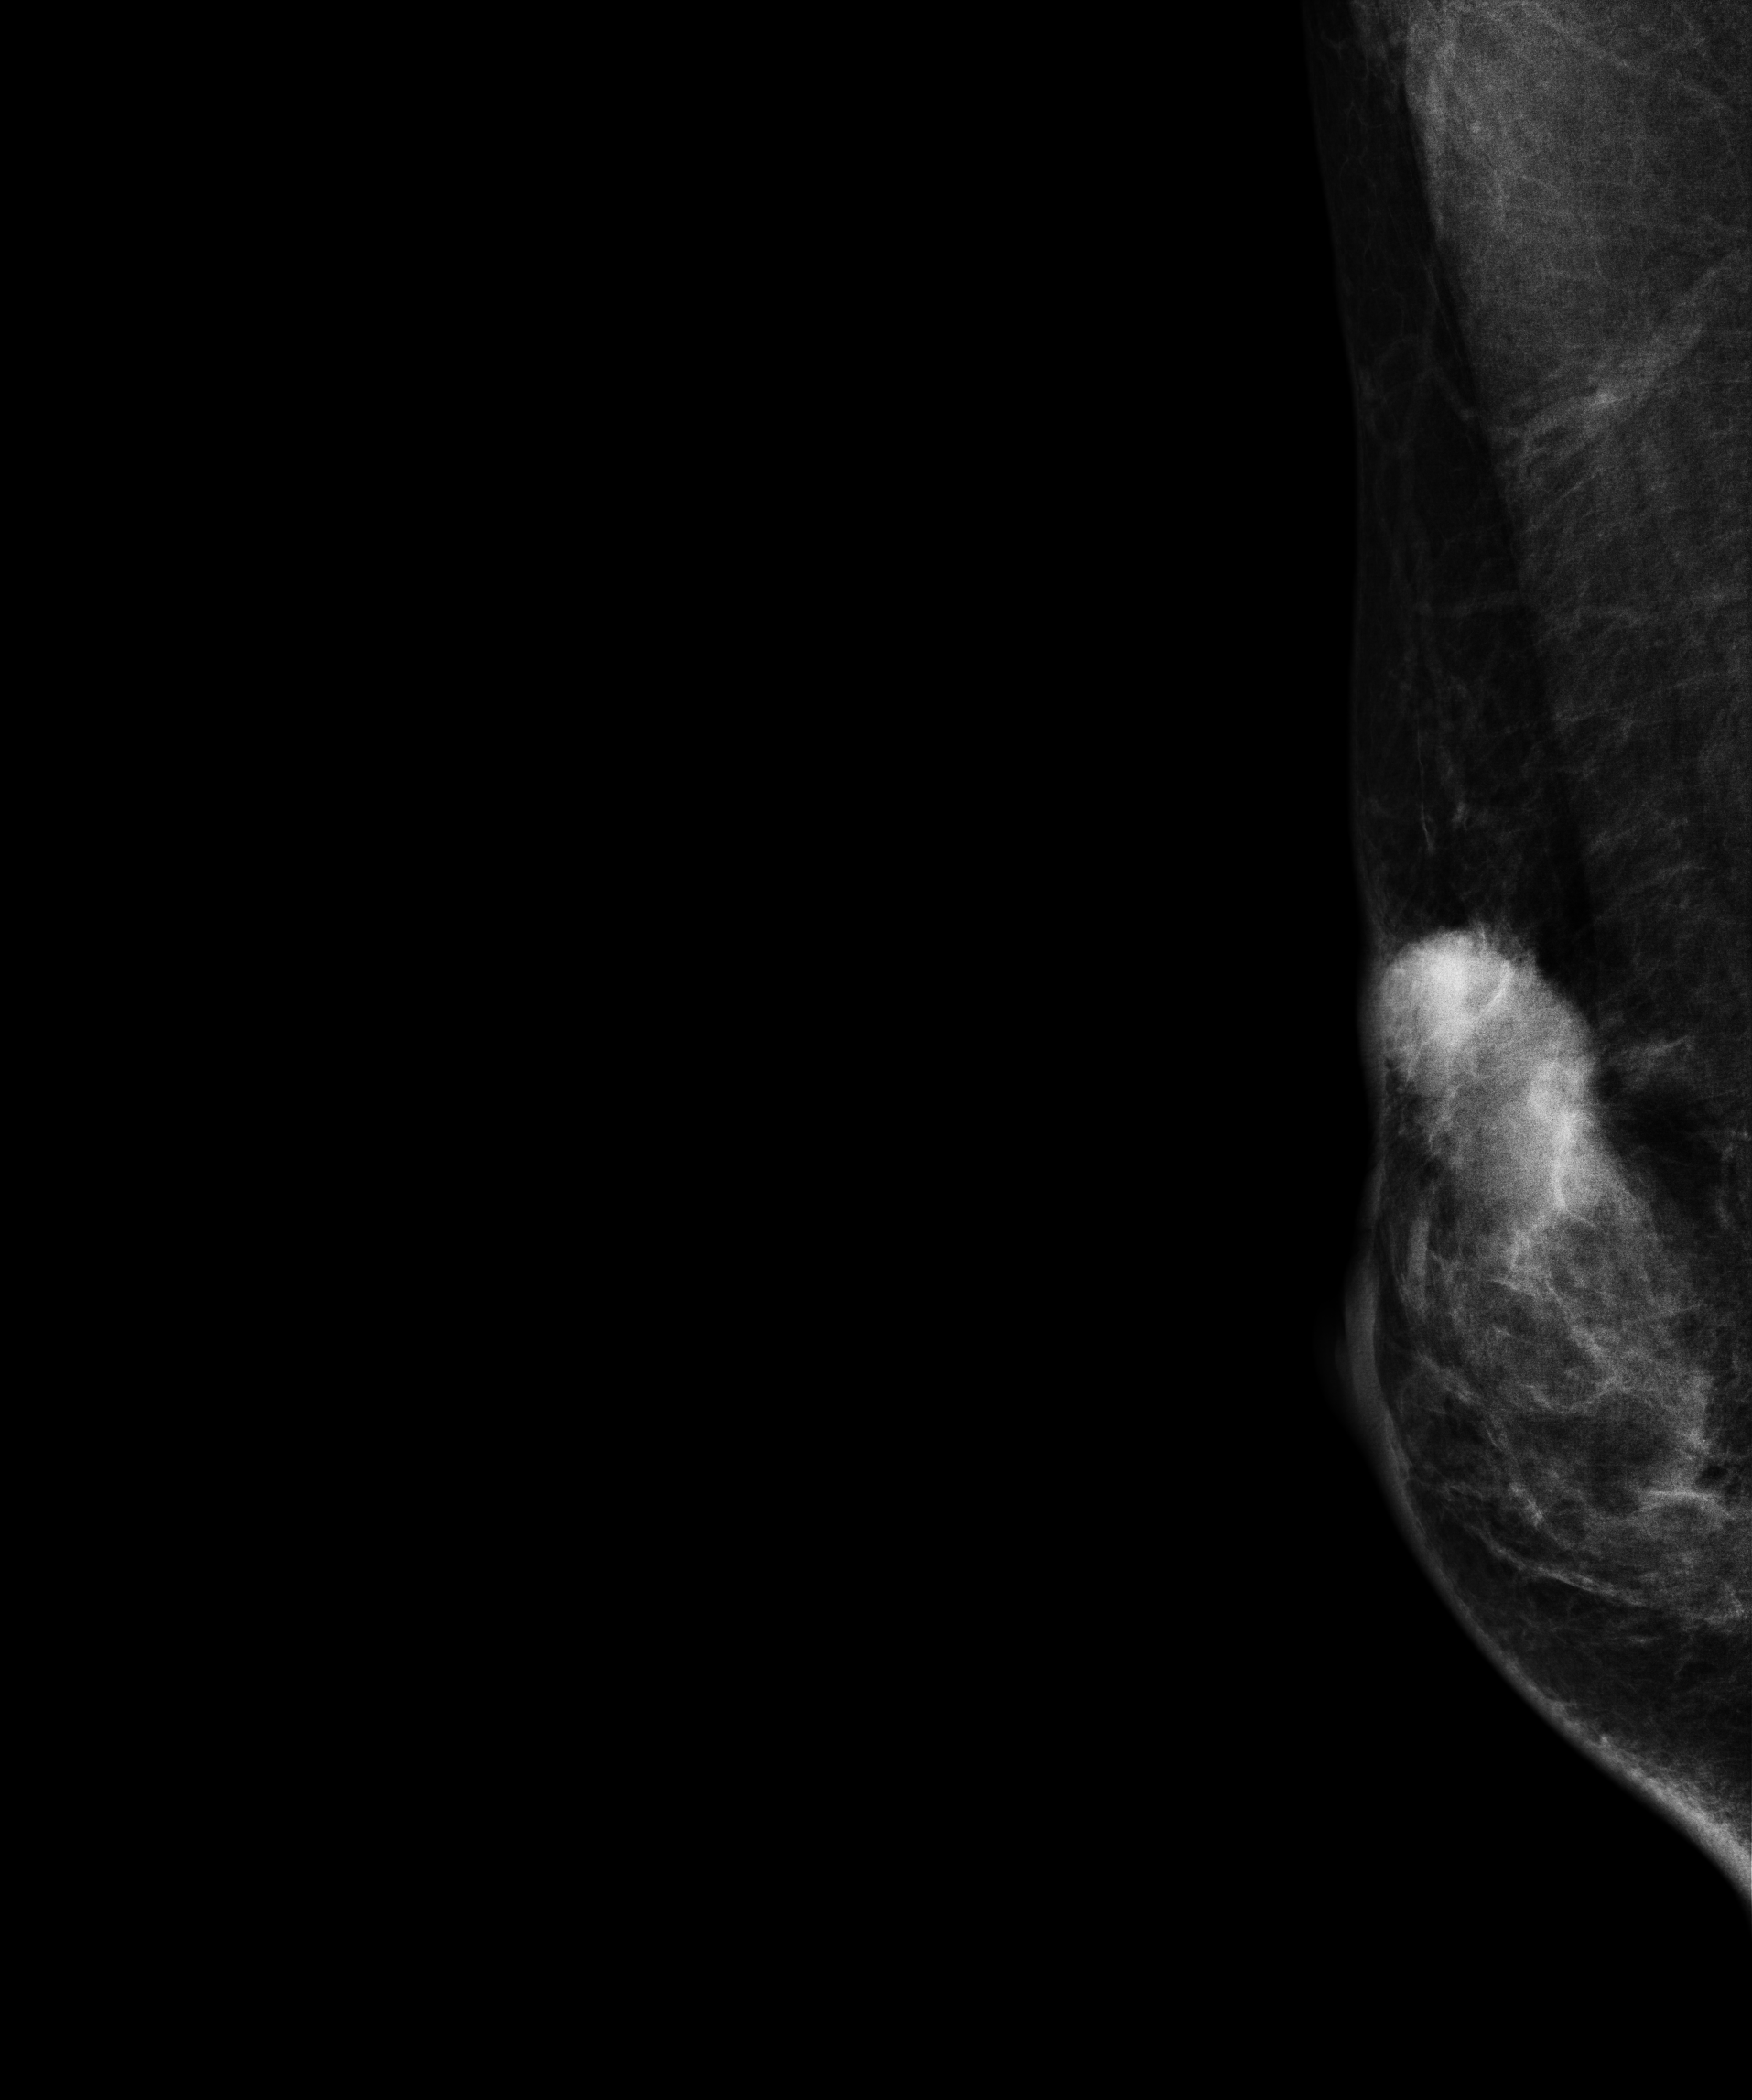
Right-breast mammogram, MLO. Patient age 43.
This breast has a mass, pathology-confirmed malignant.